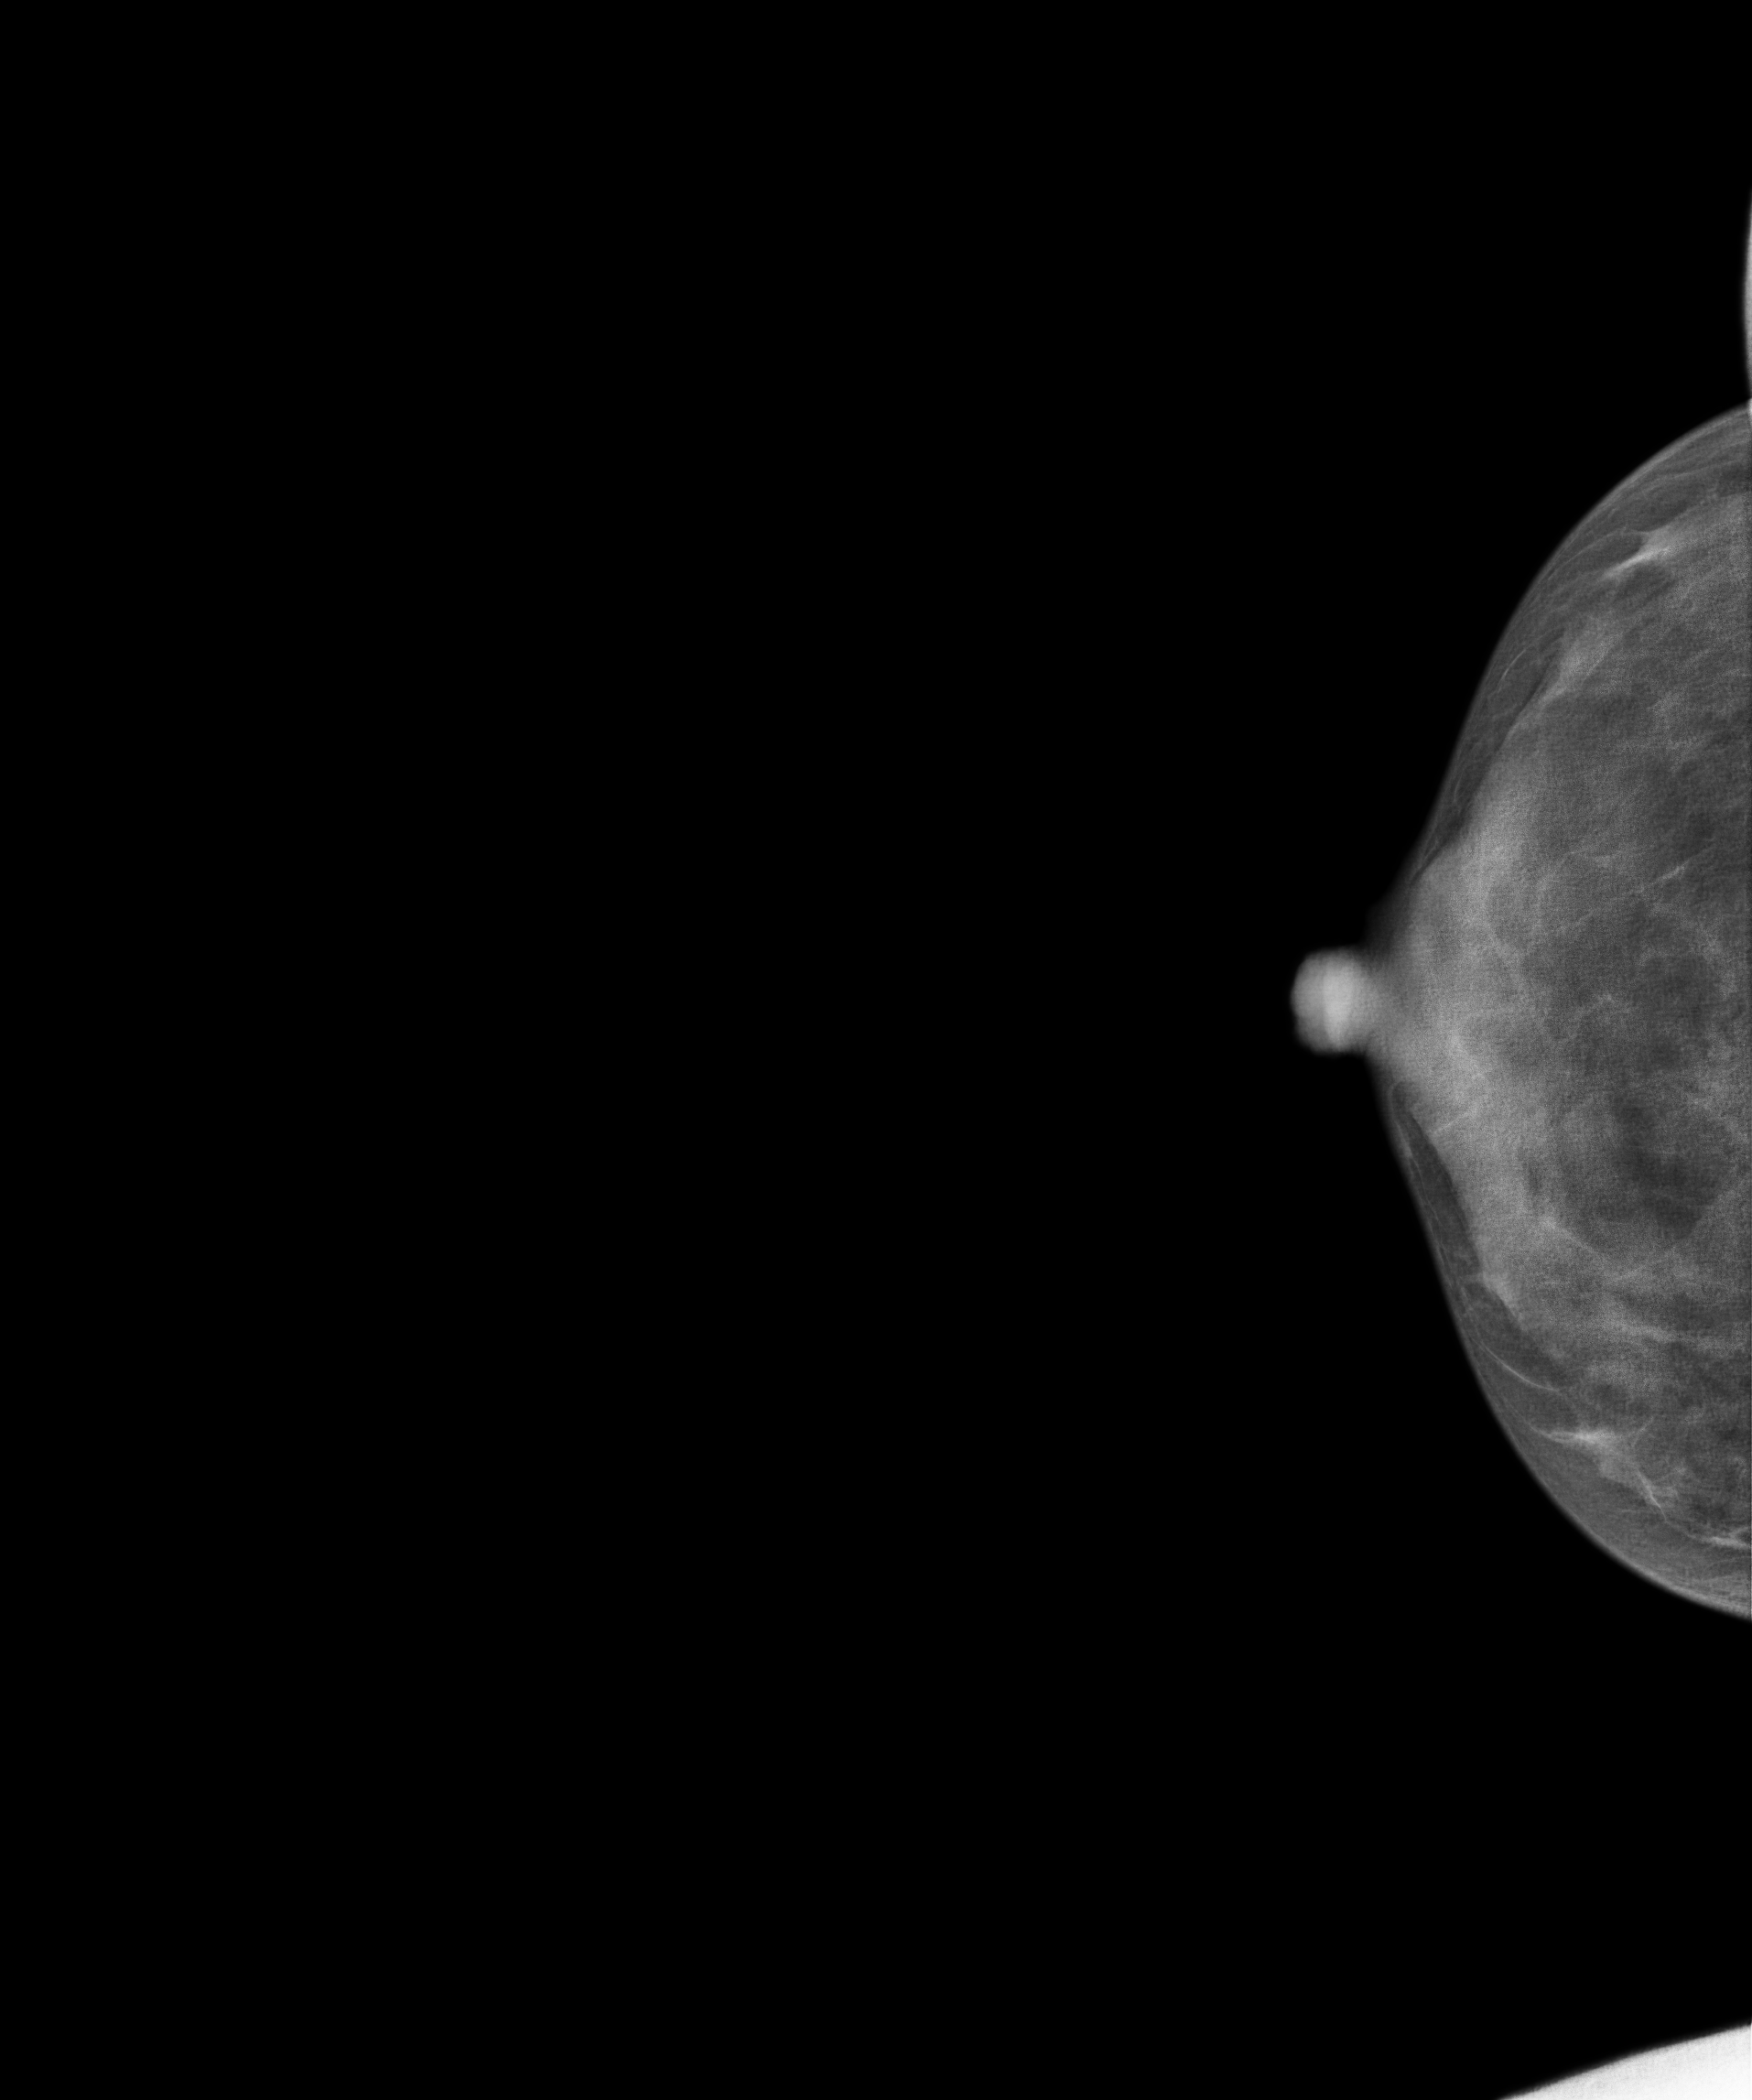
Mammogram — right CC. 26-year-old patient.
This breast has a mass, pathology-confirmed malignant.